Cranio-caudal mammogram of the left breast. 50-year-old patient.
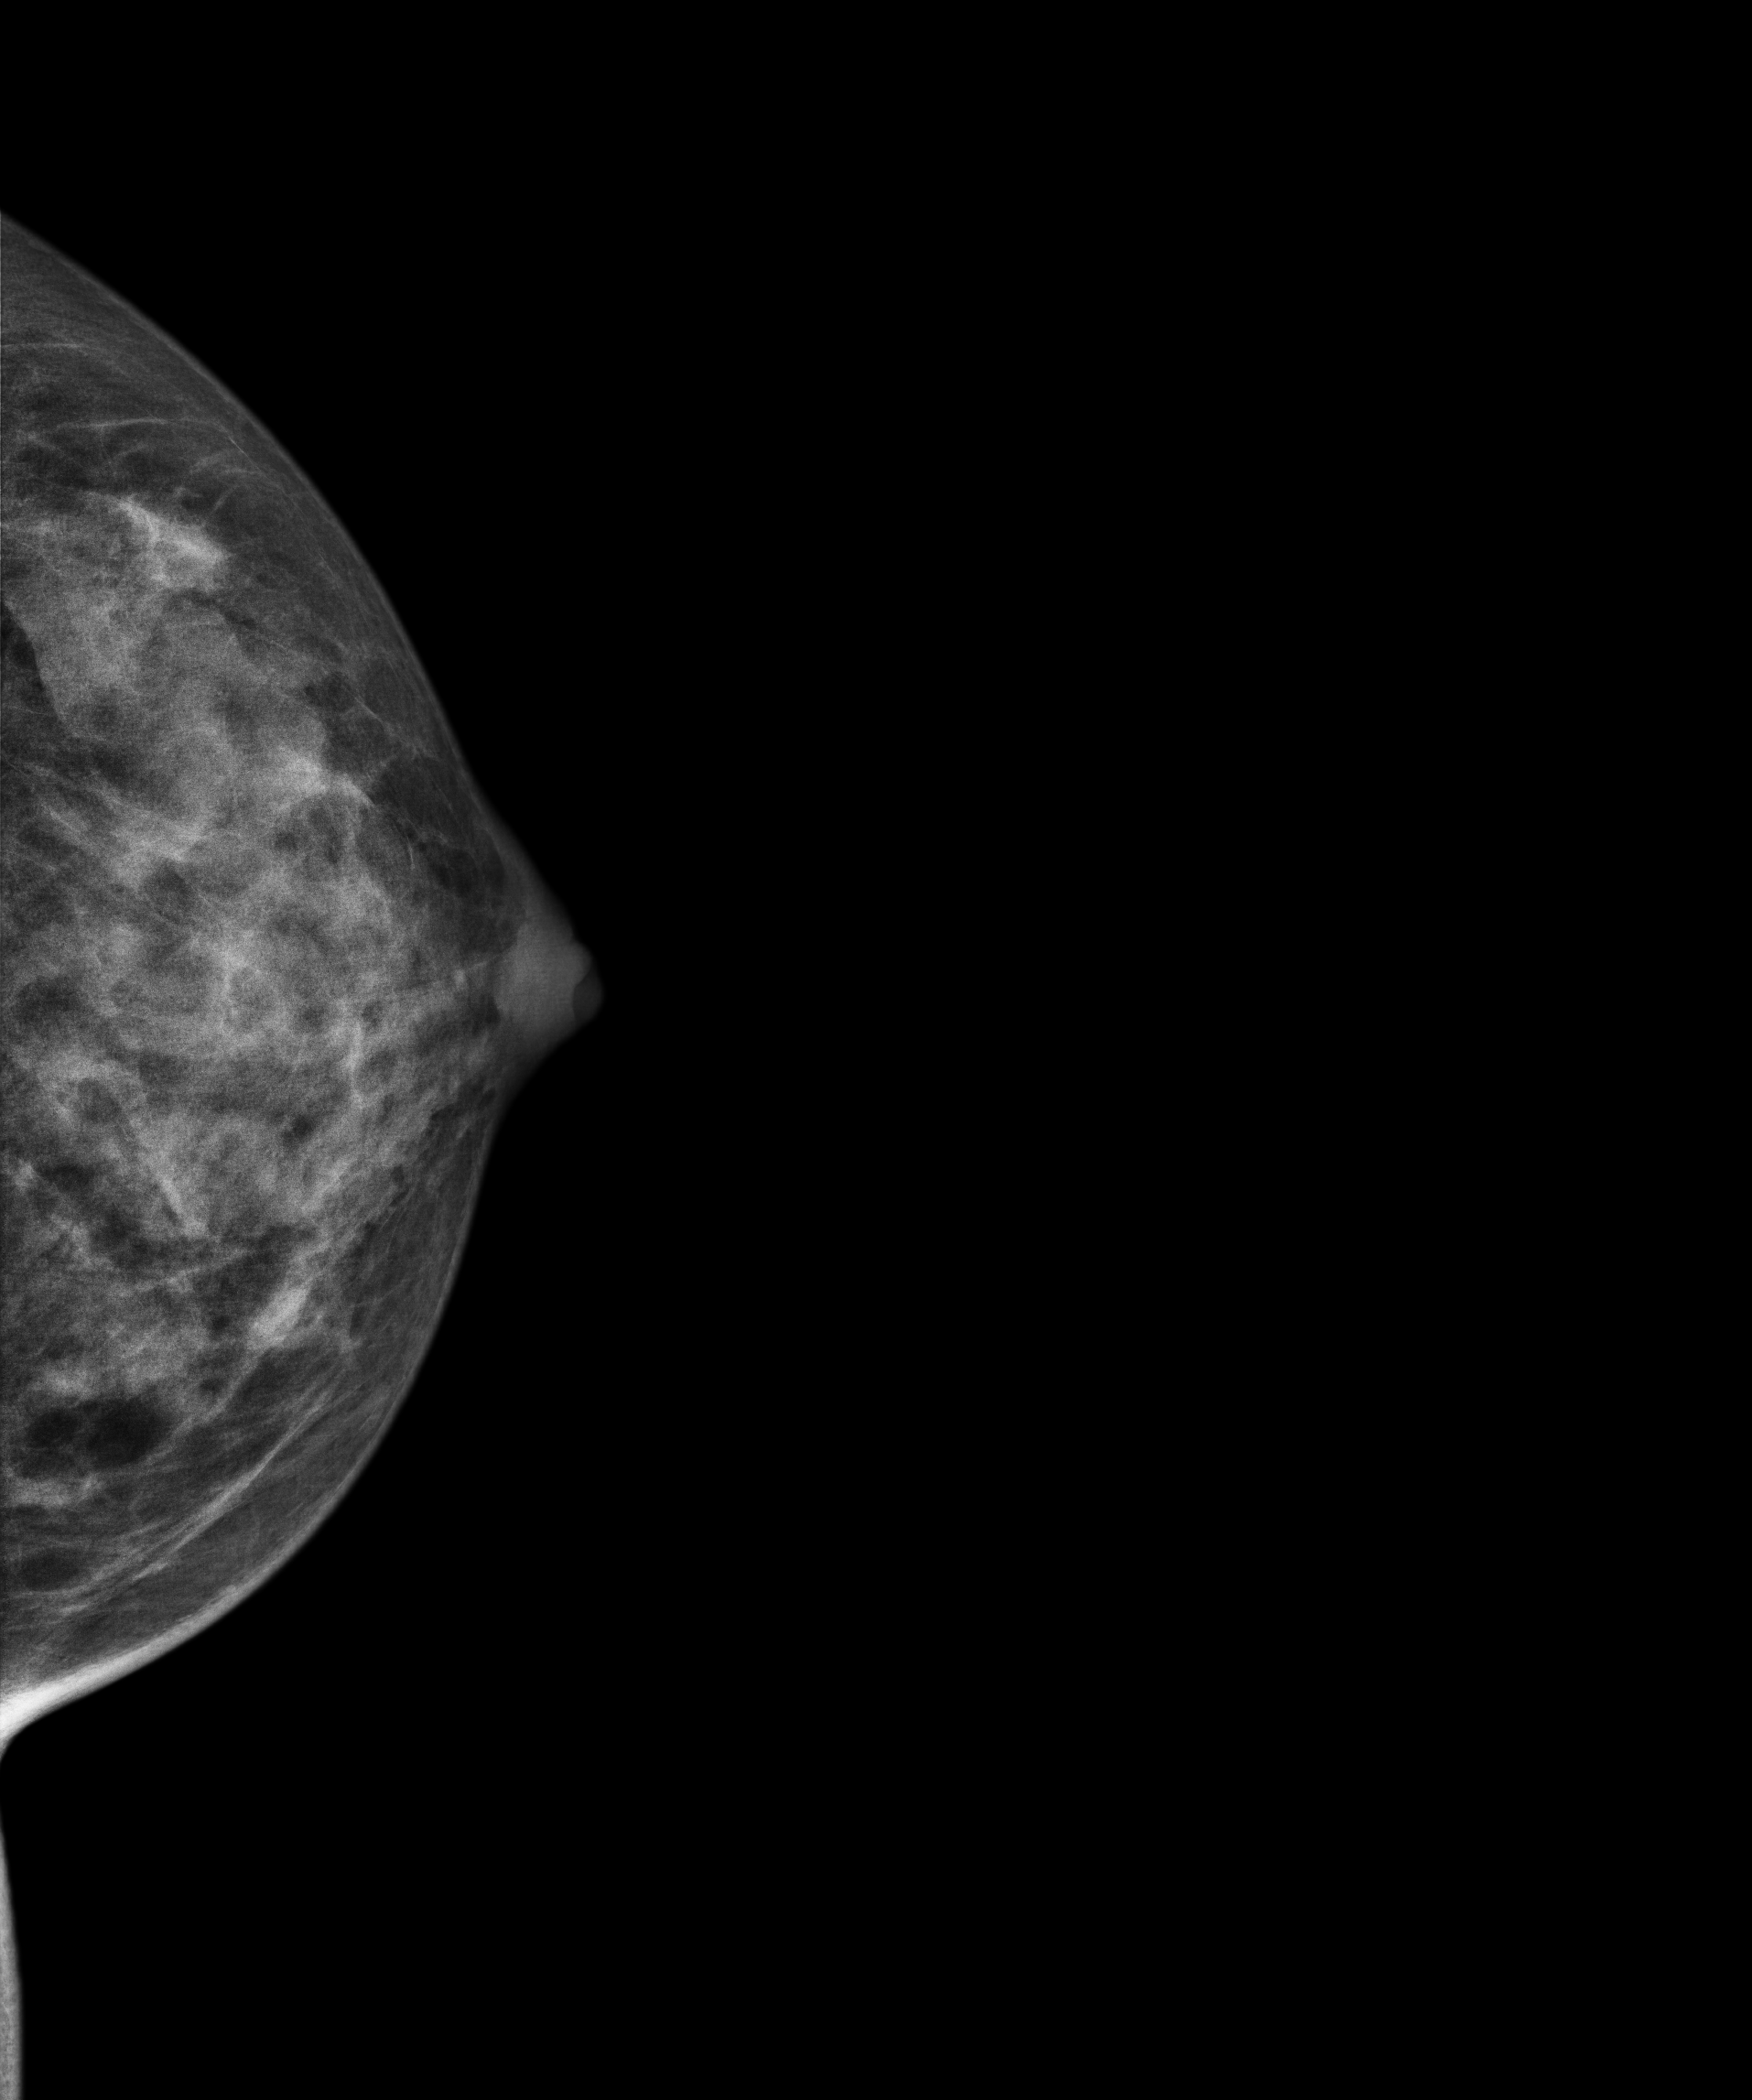
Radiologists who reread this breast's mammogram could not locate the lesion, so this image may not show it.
This breast has a mass, histologically confirmed benign.